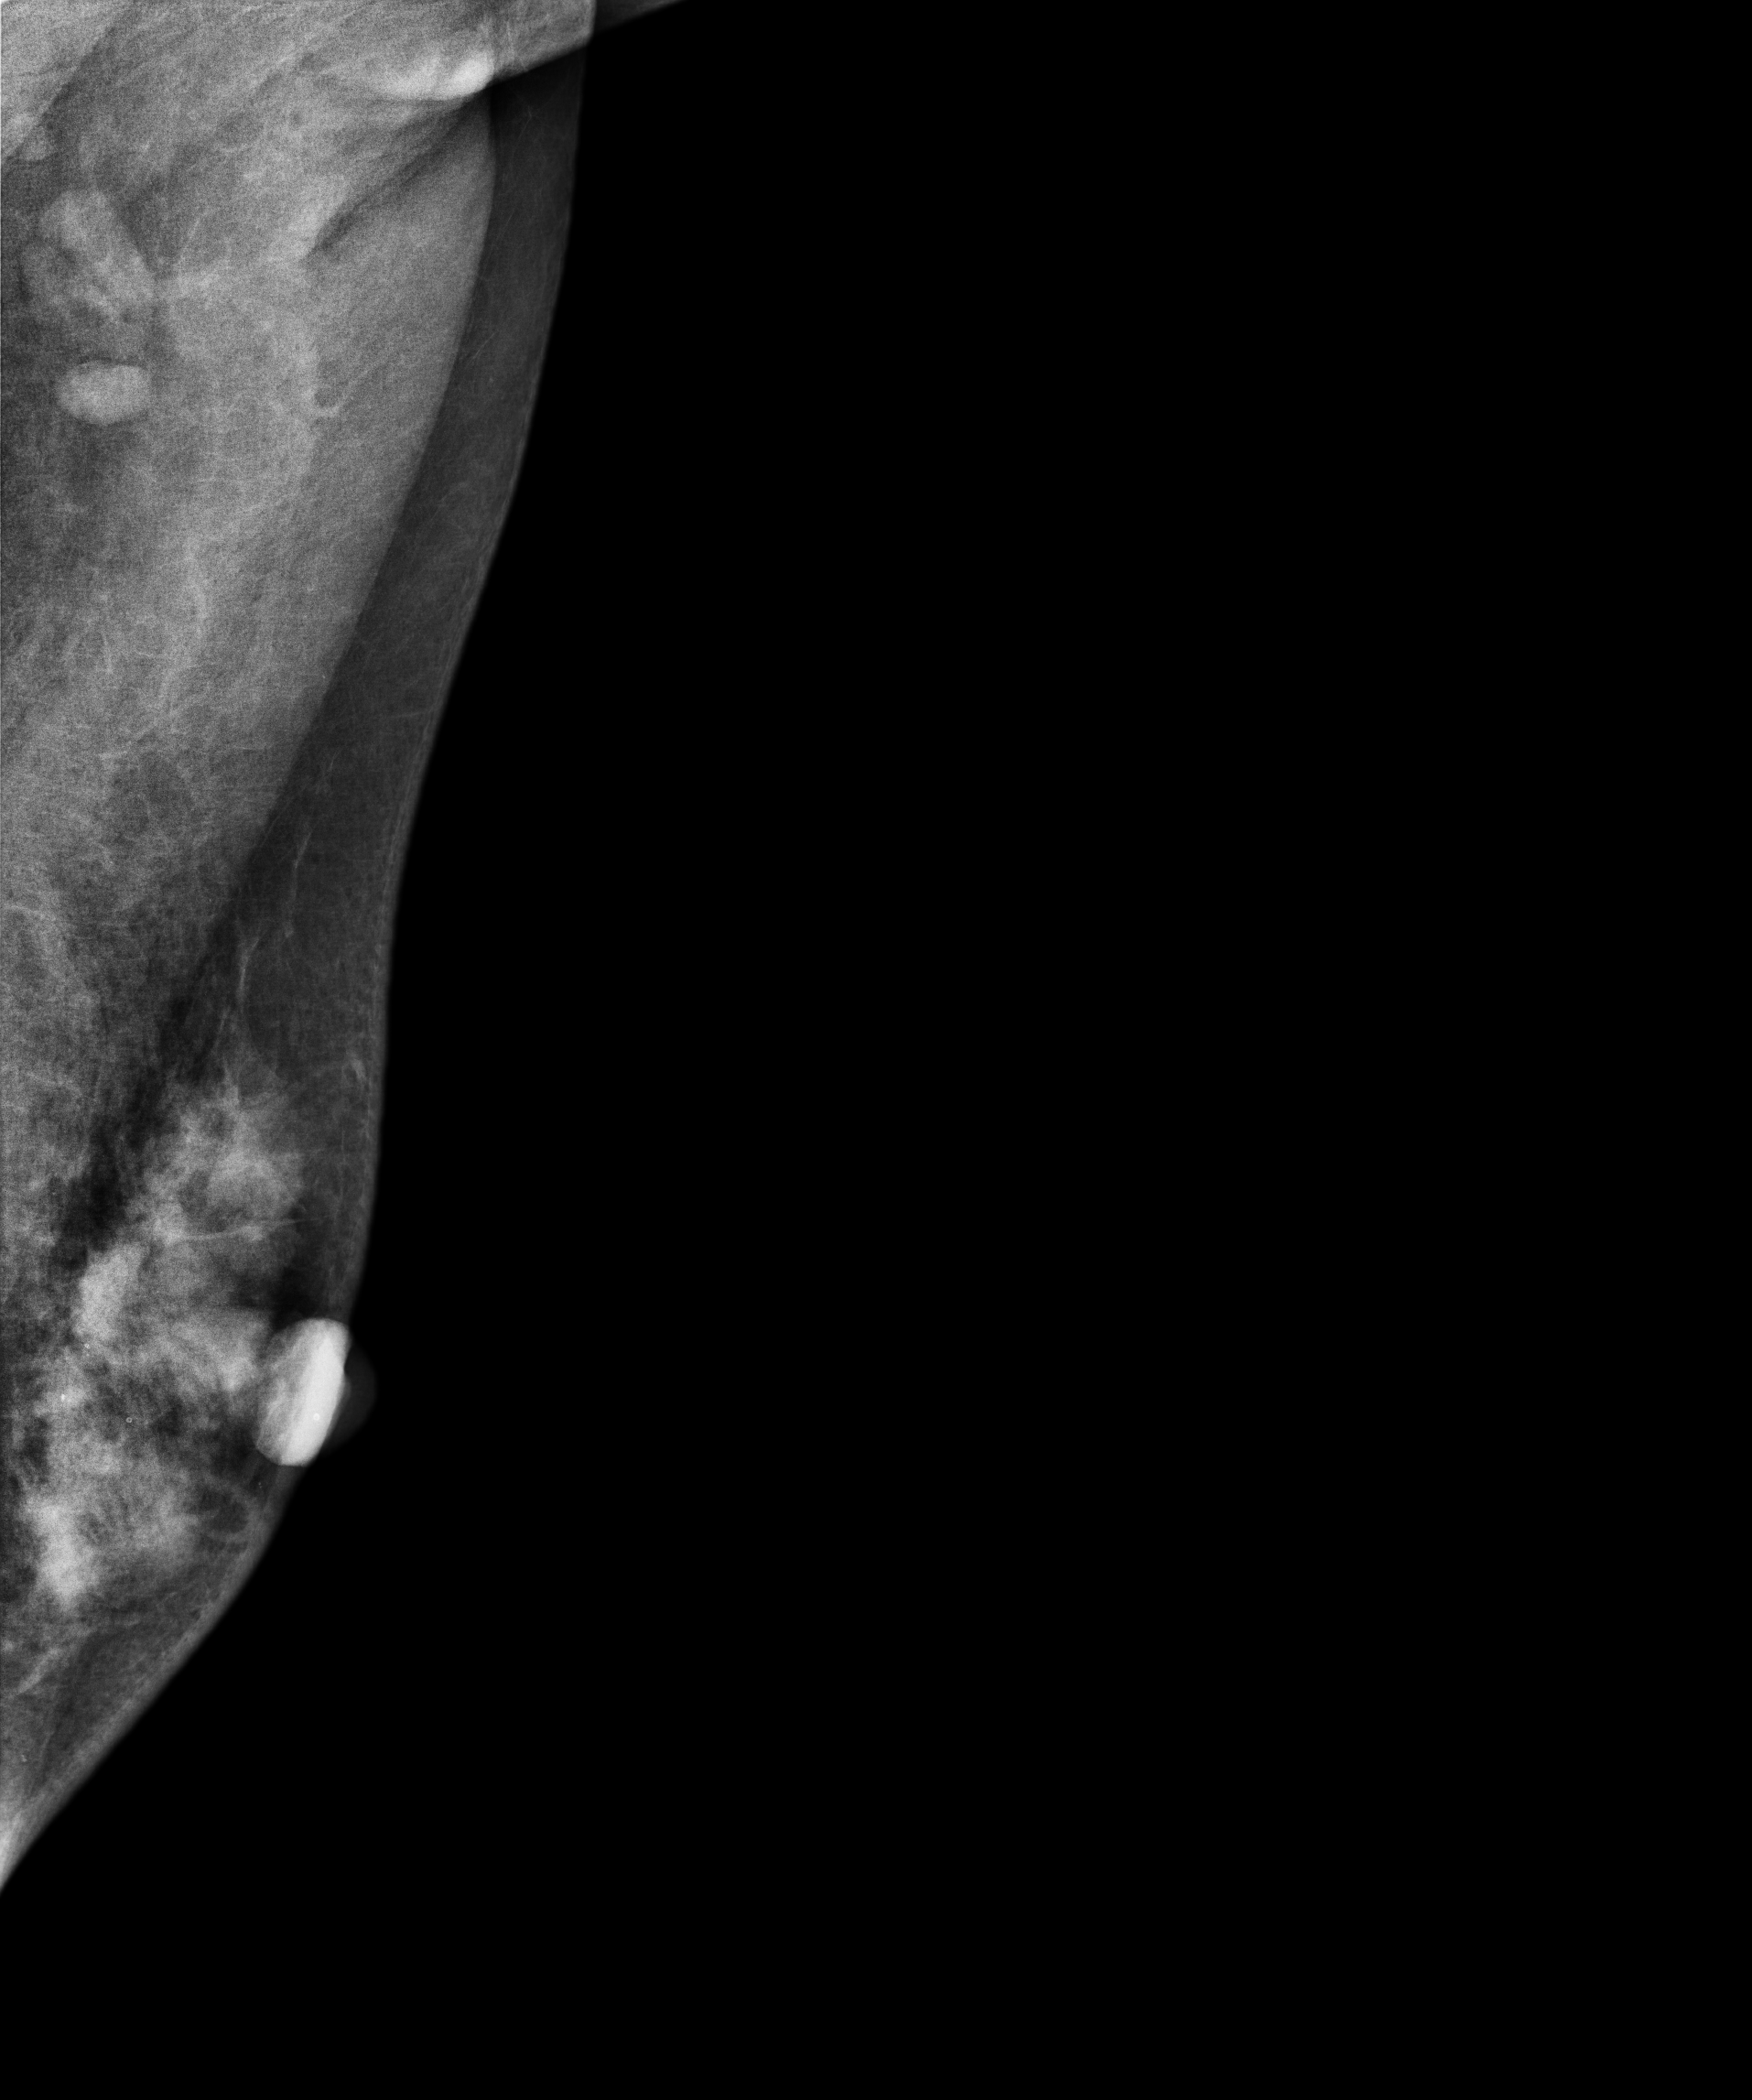
Left-breast mammogram, MLO. 47 y/o patient.
This breast has a mass, biopsy-proven benign.